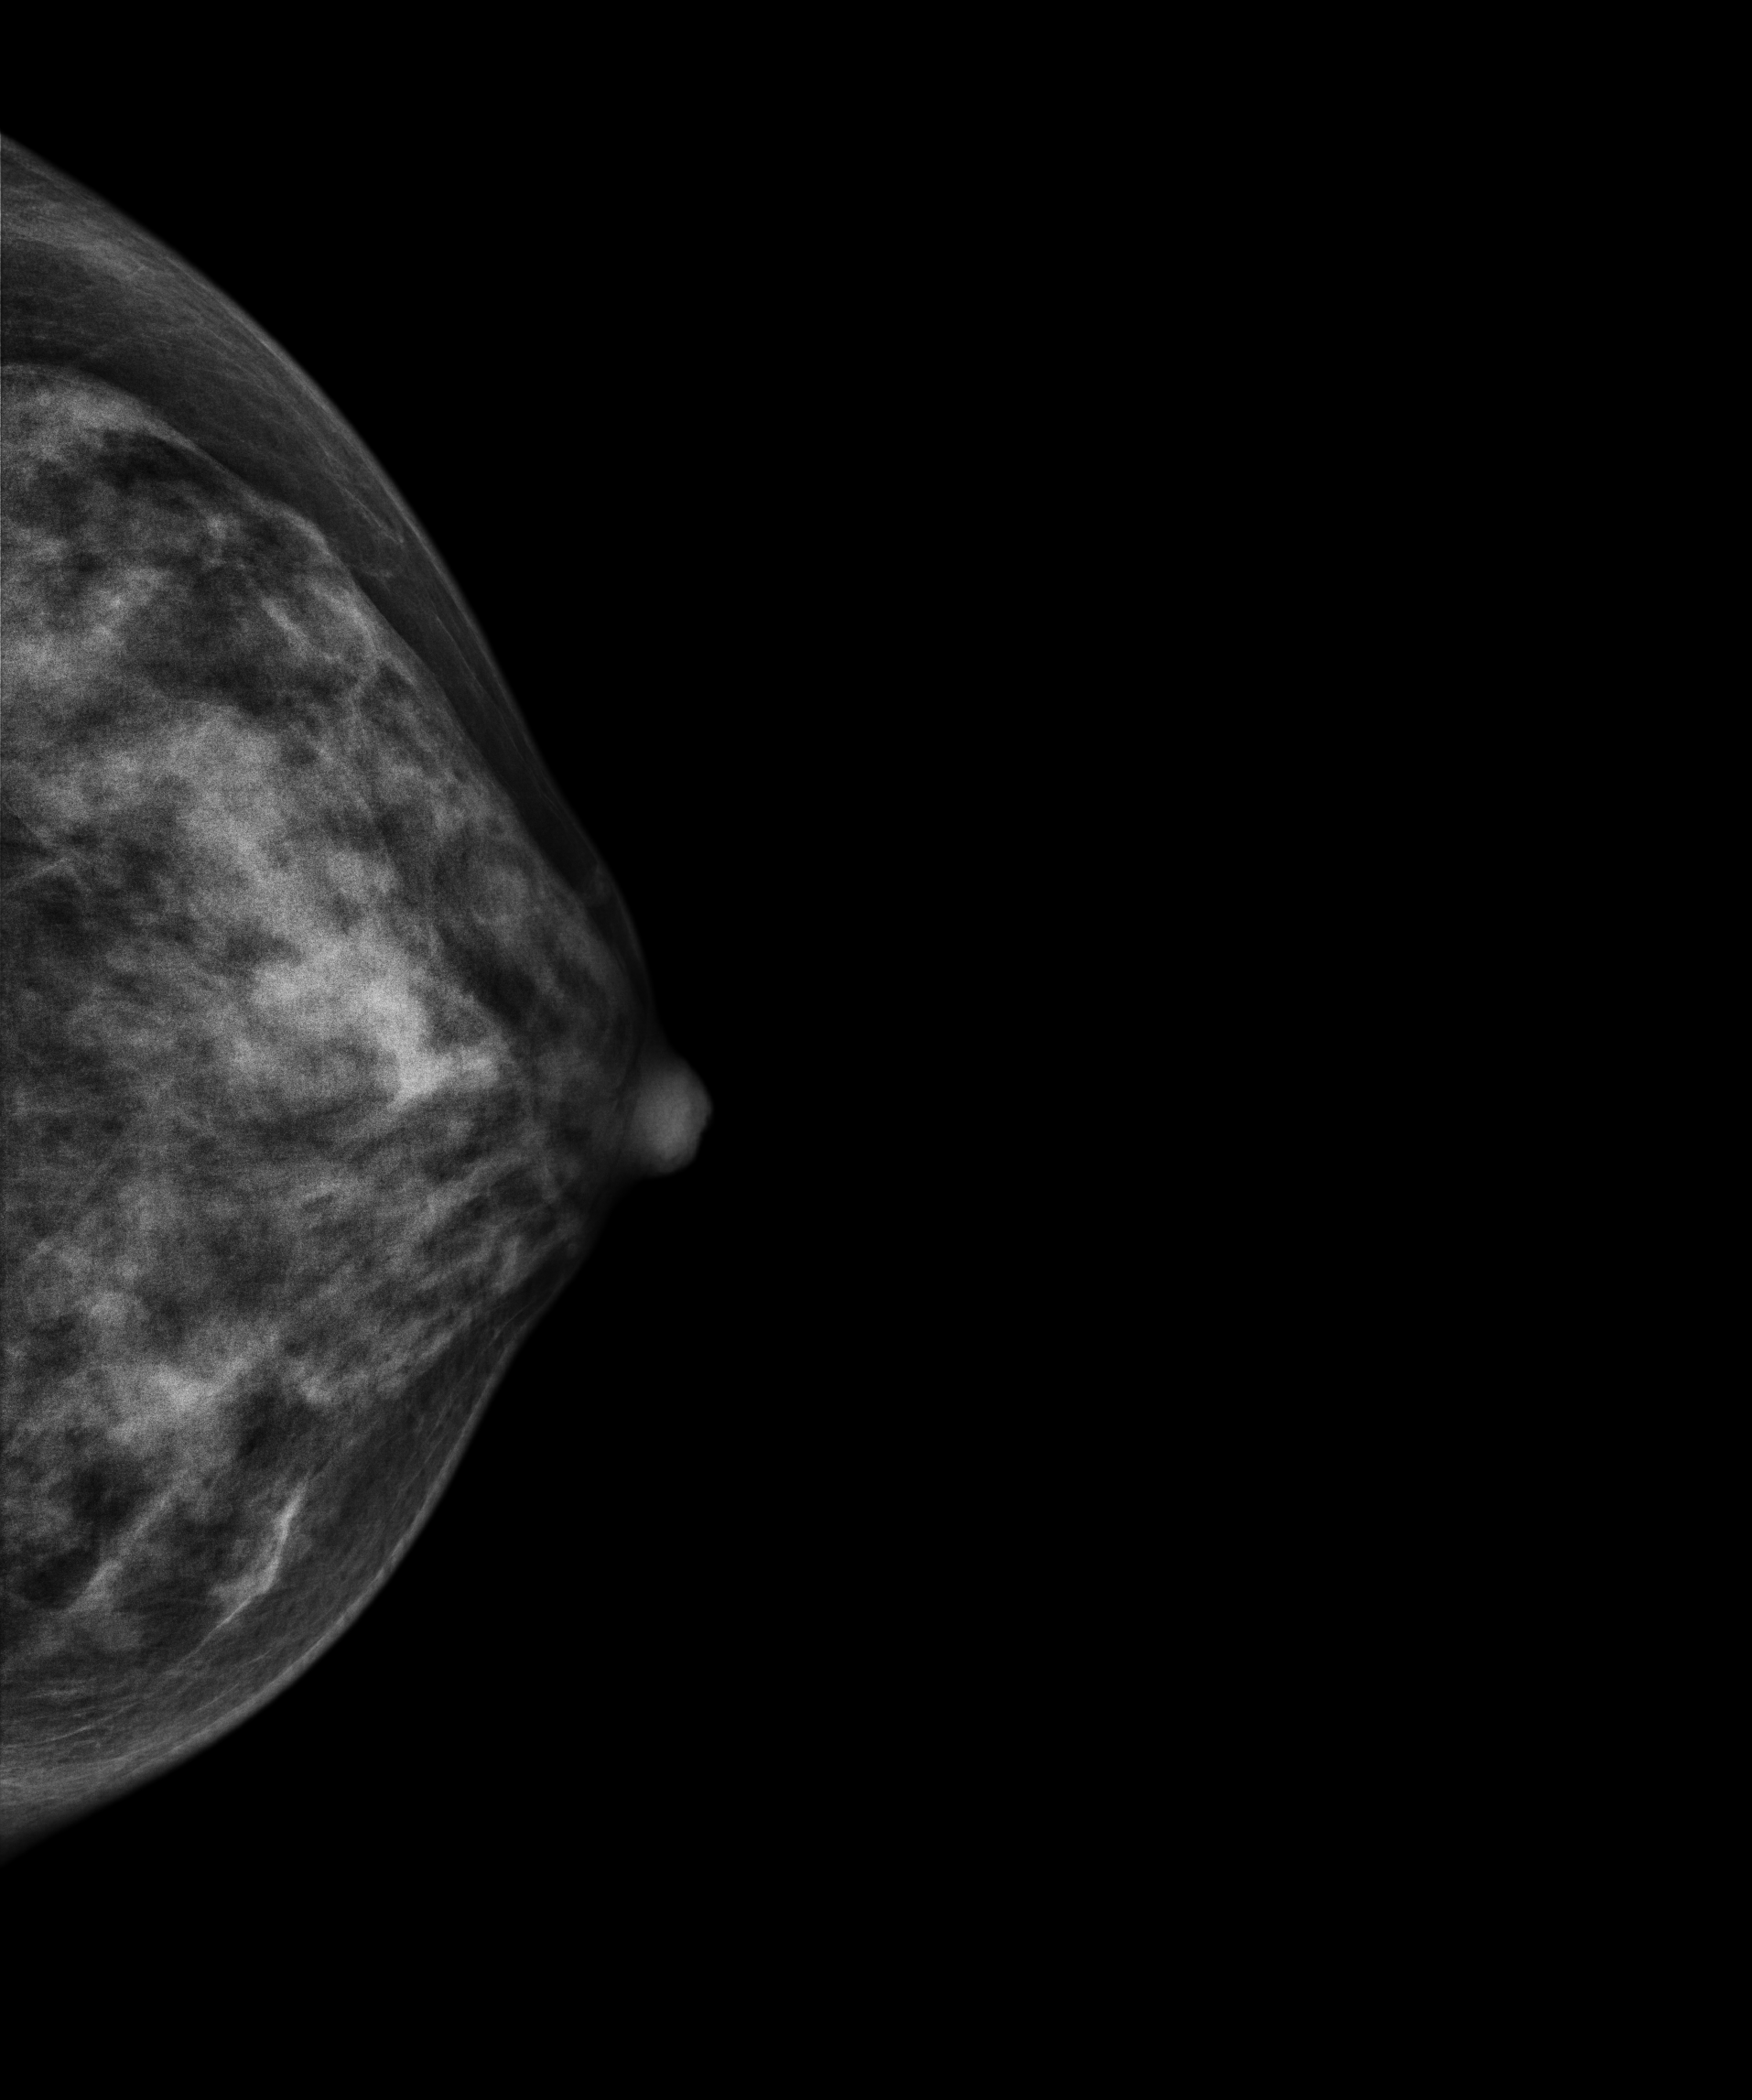
Digital mammography. Left breast, CC projection. Patient age 40.
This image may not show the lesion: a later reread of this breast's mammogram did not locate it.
This breast has a mass, histologically confirmed benign.